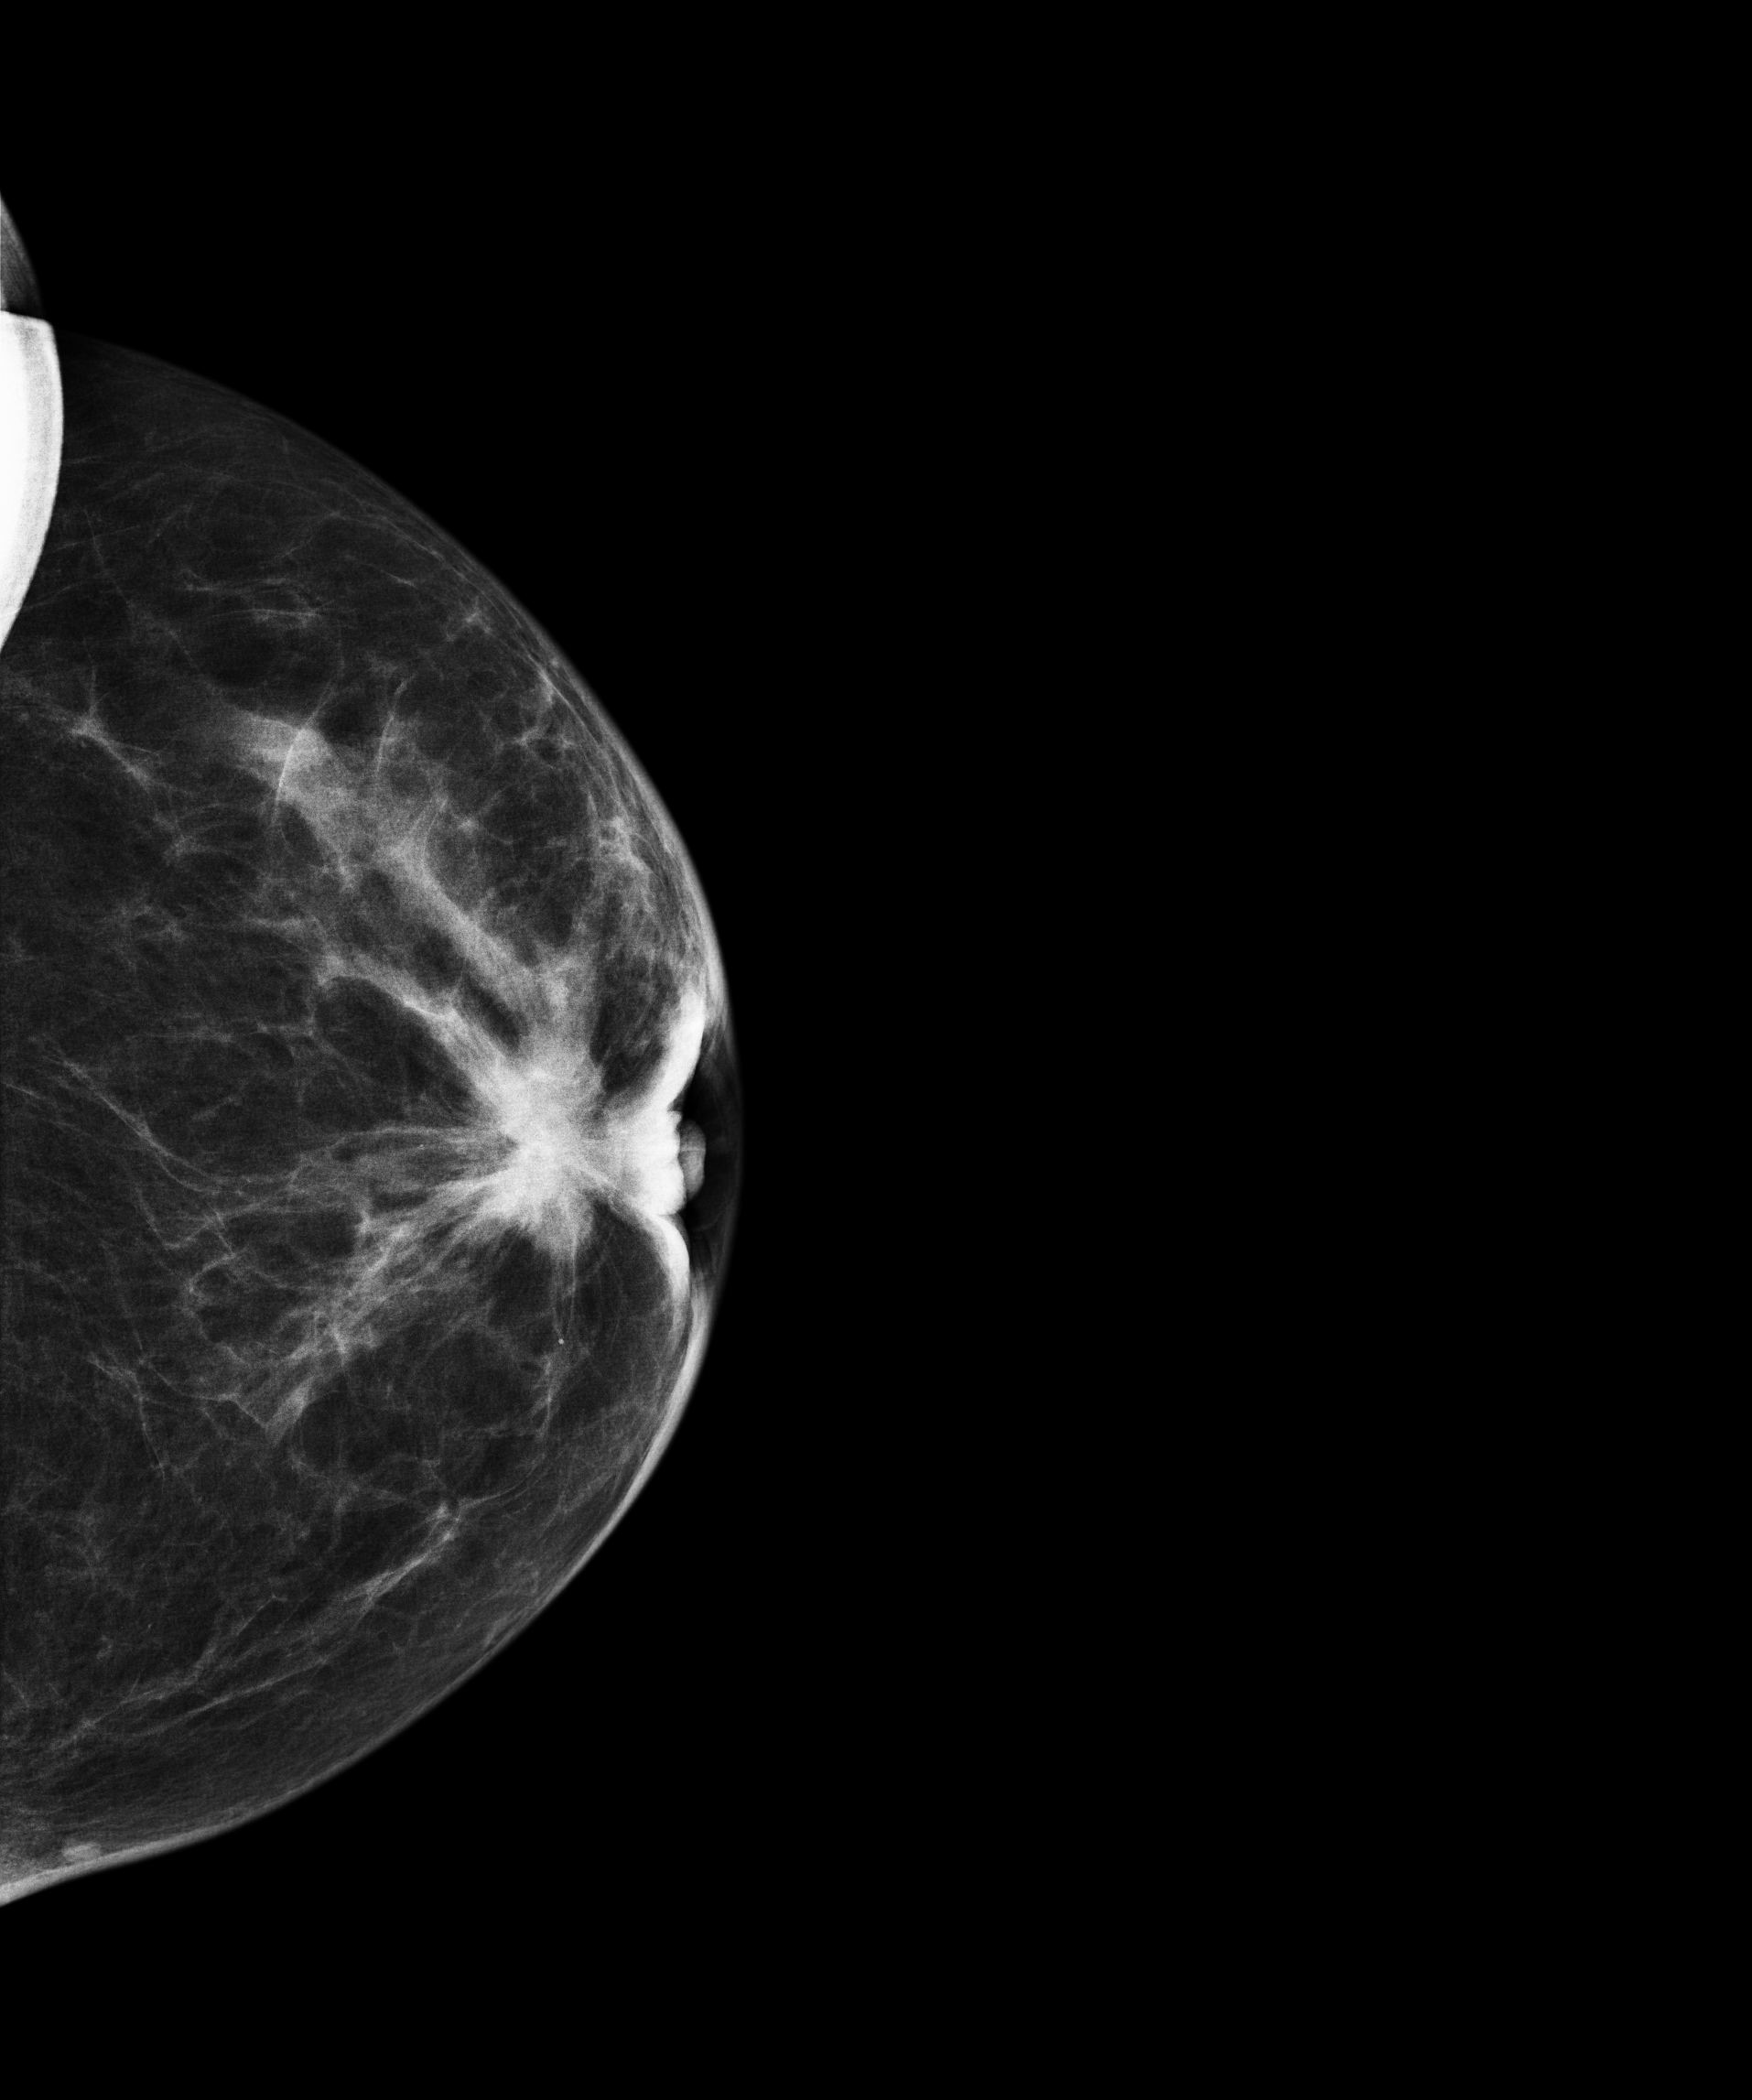
Left-breast mammogram, CC. 71 y/o patient.
This breast has a mass, pathology-confirmed malignant.